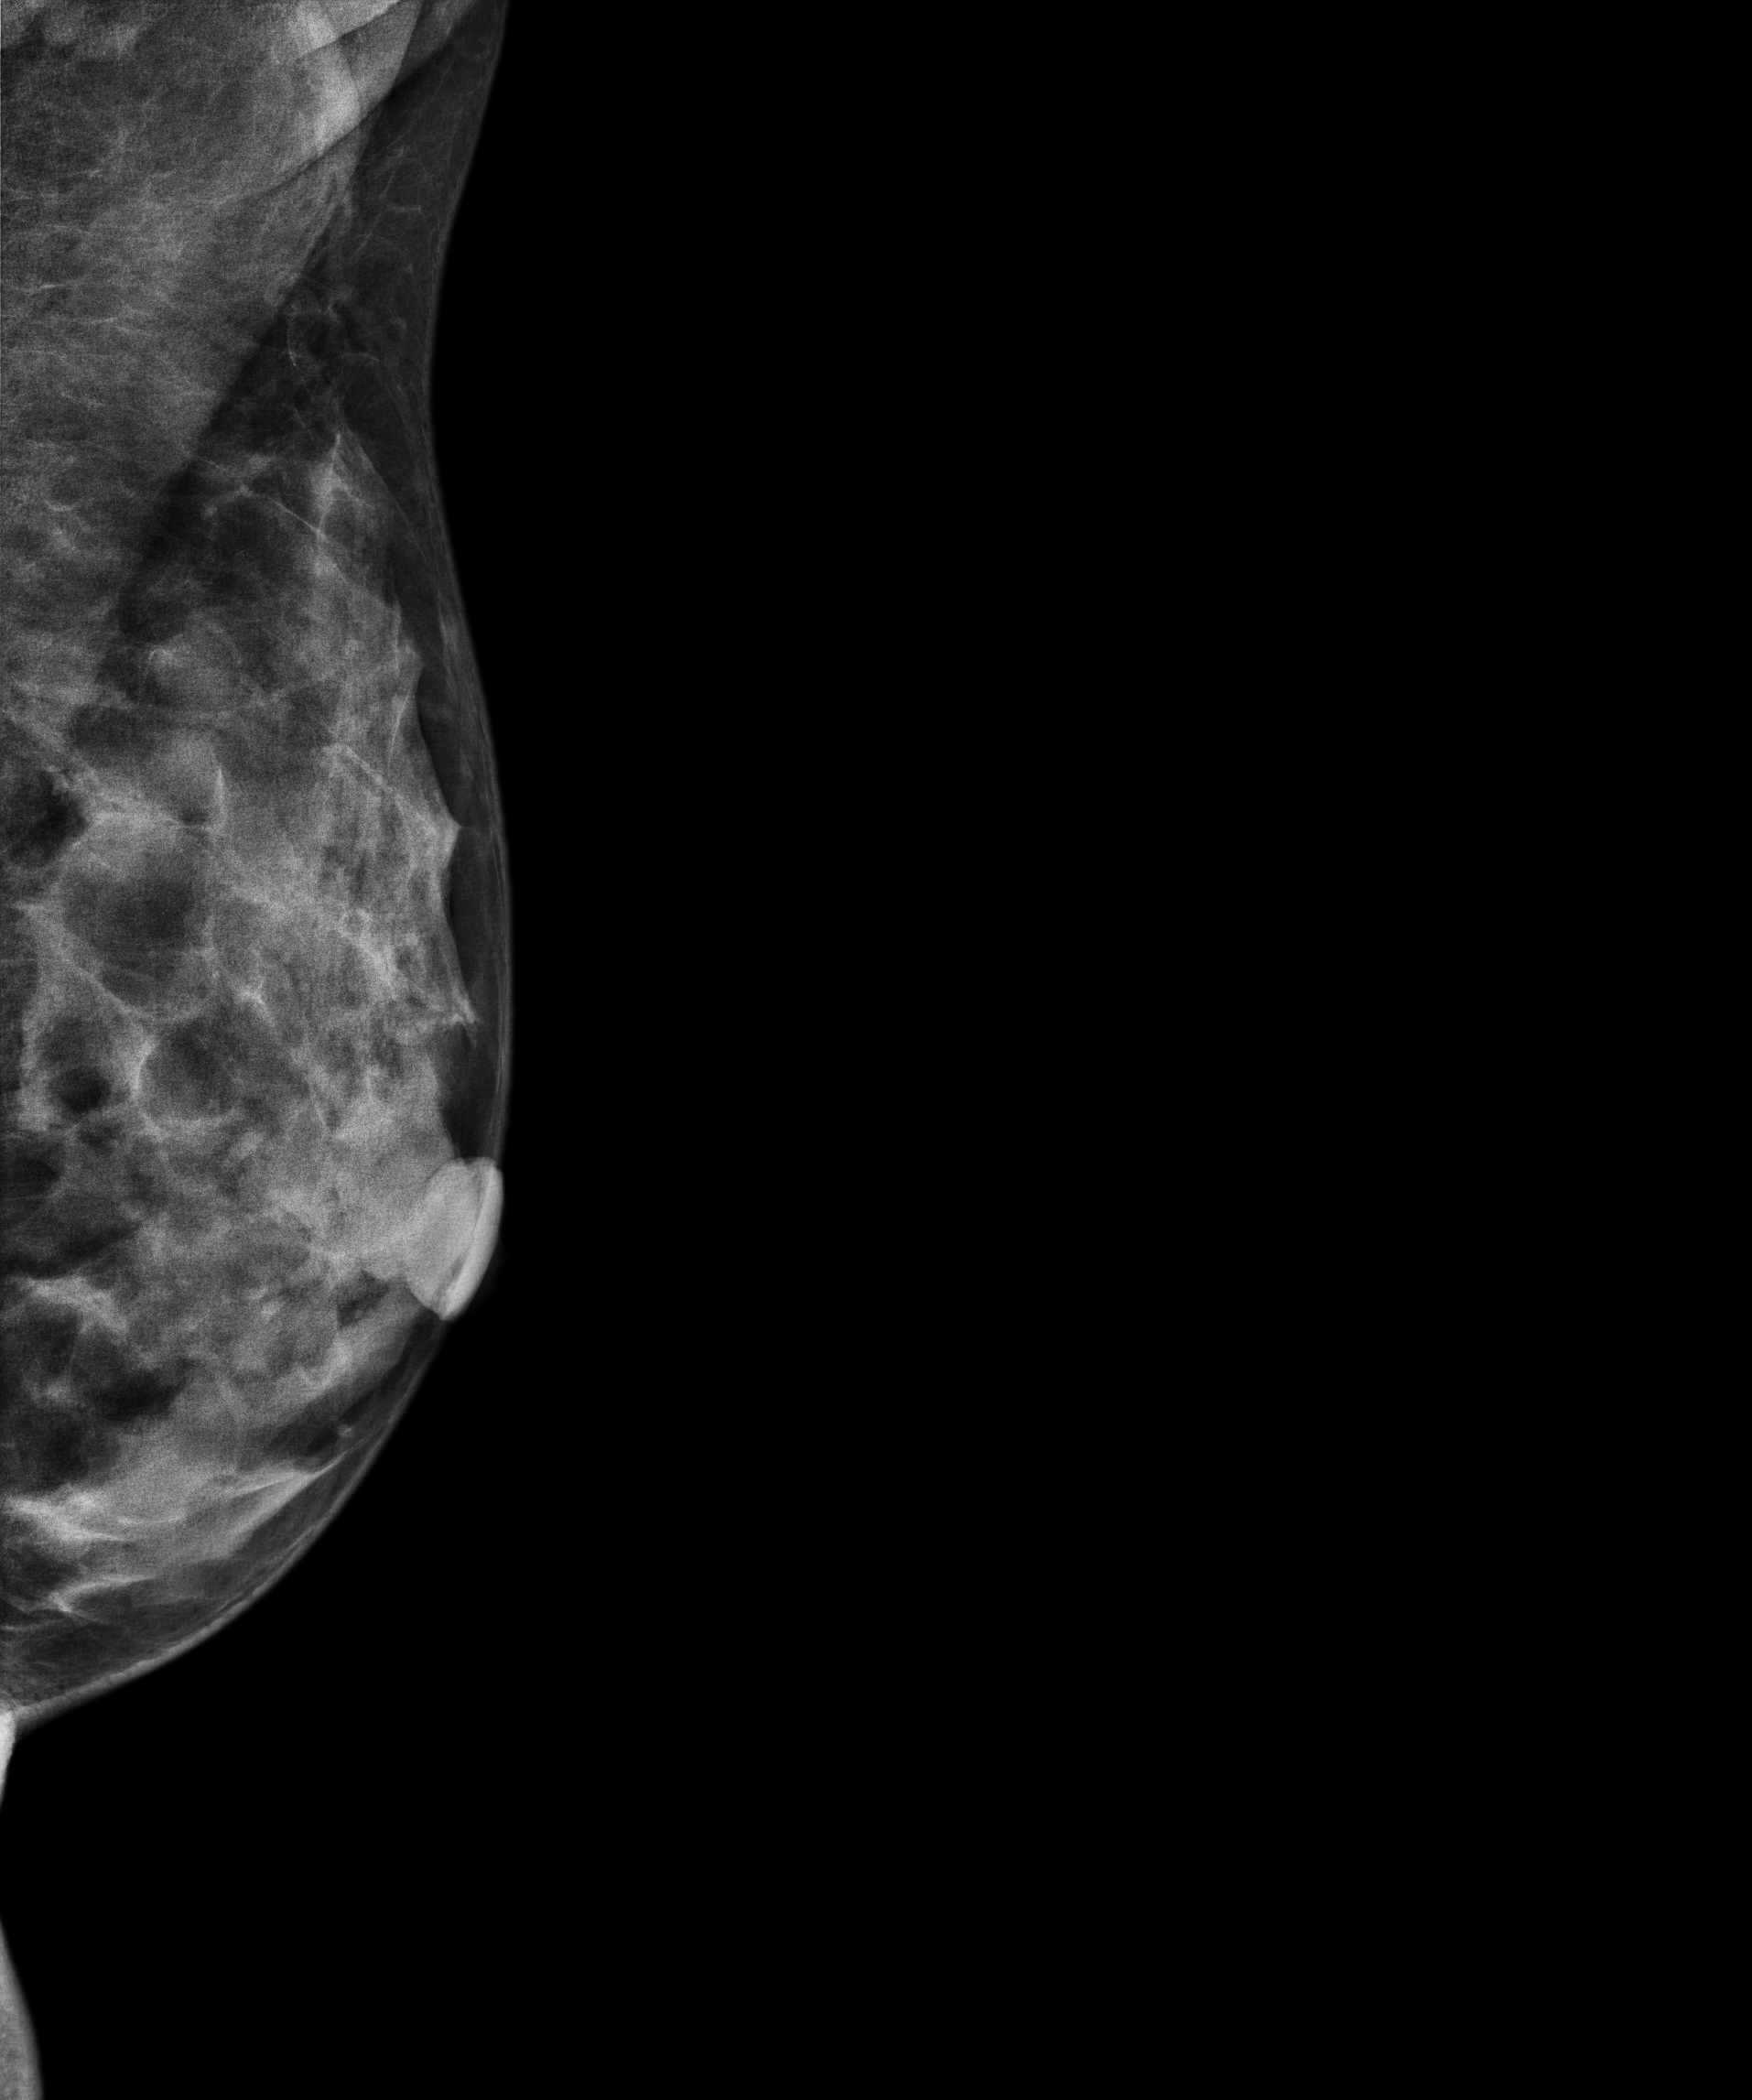
Left-breast mammogram, medio-lateral oblique. Patient age 46.
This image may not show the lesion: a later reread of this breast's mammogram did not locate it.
This breast has a mass, histologically confirmed benign.